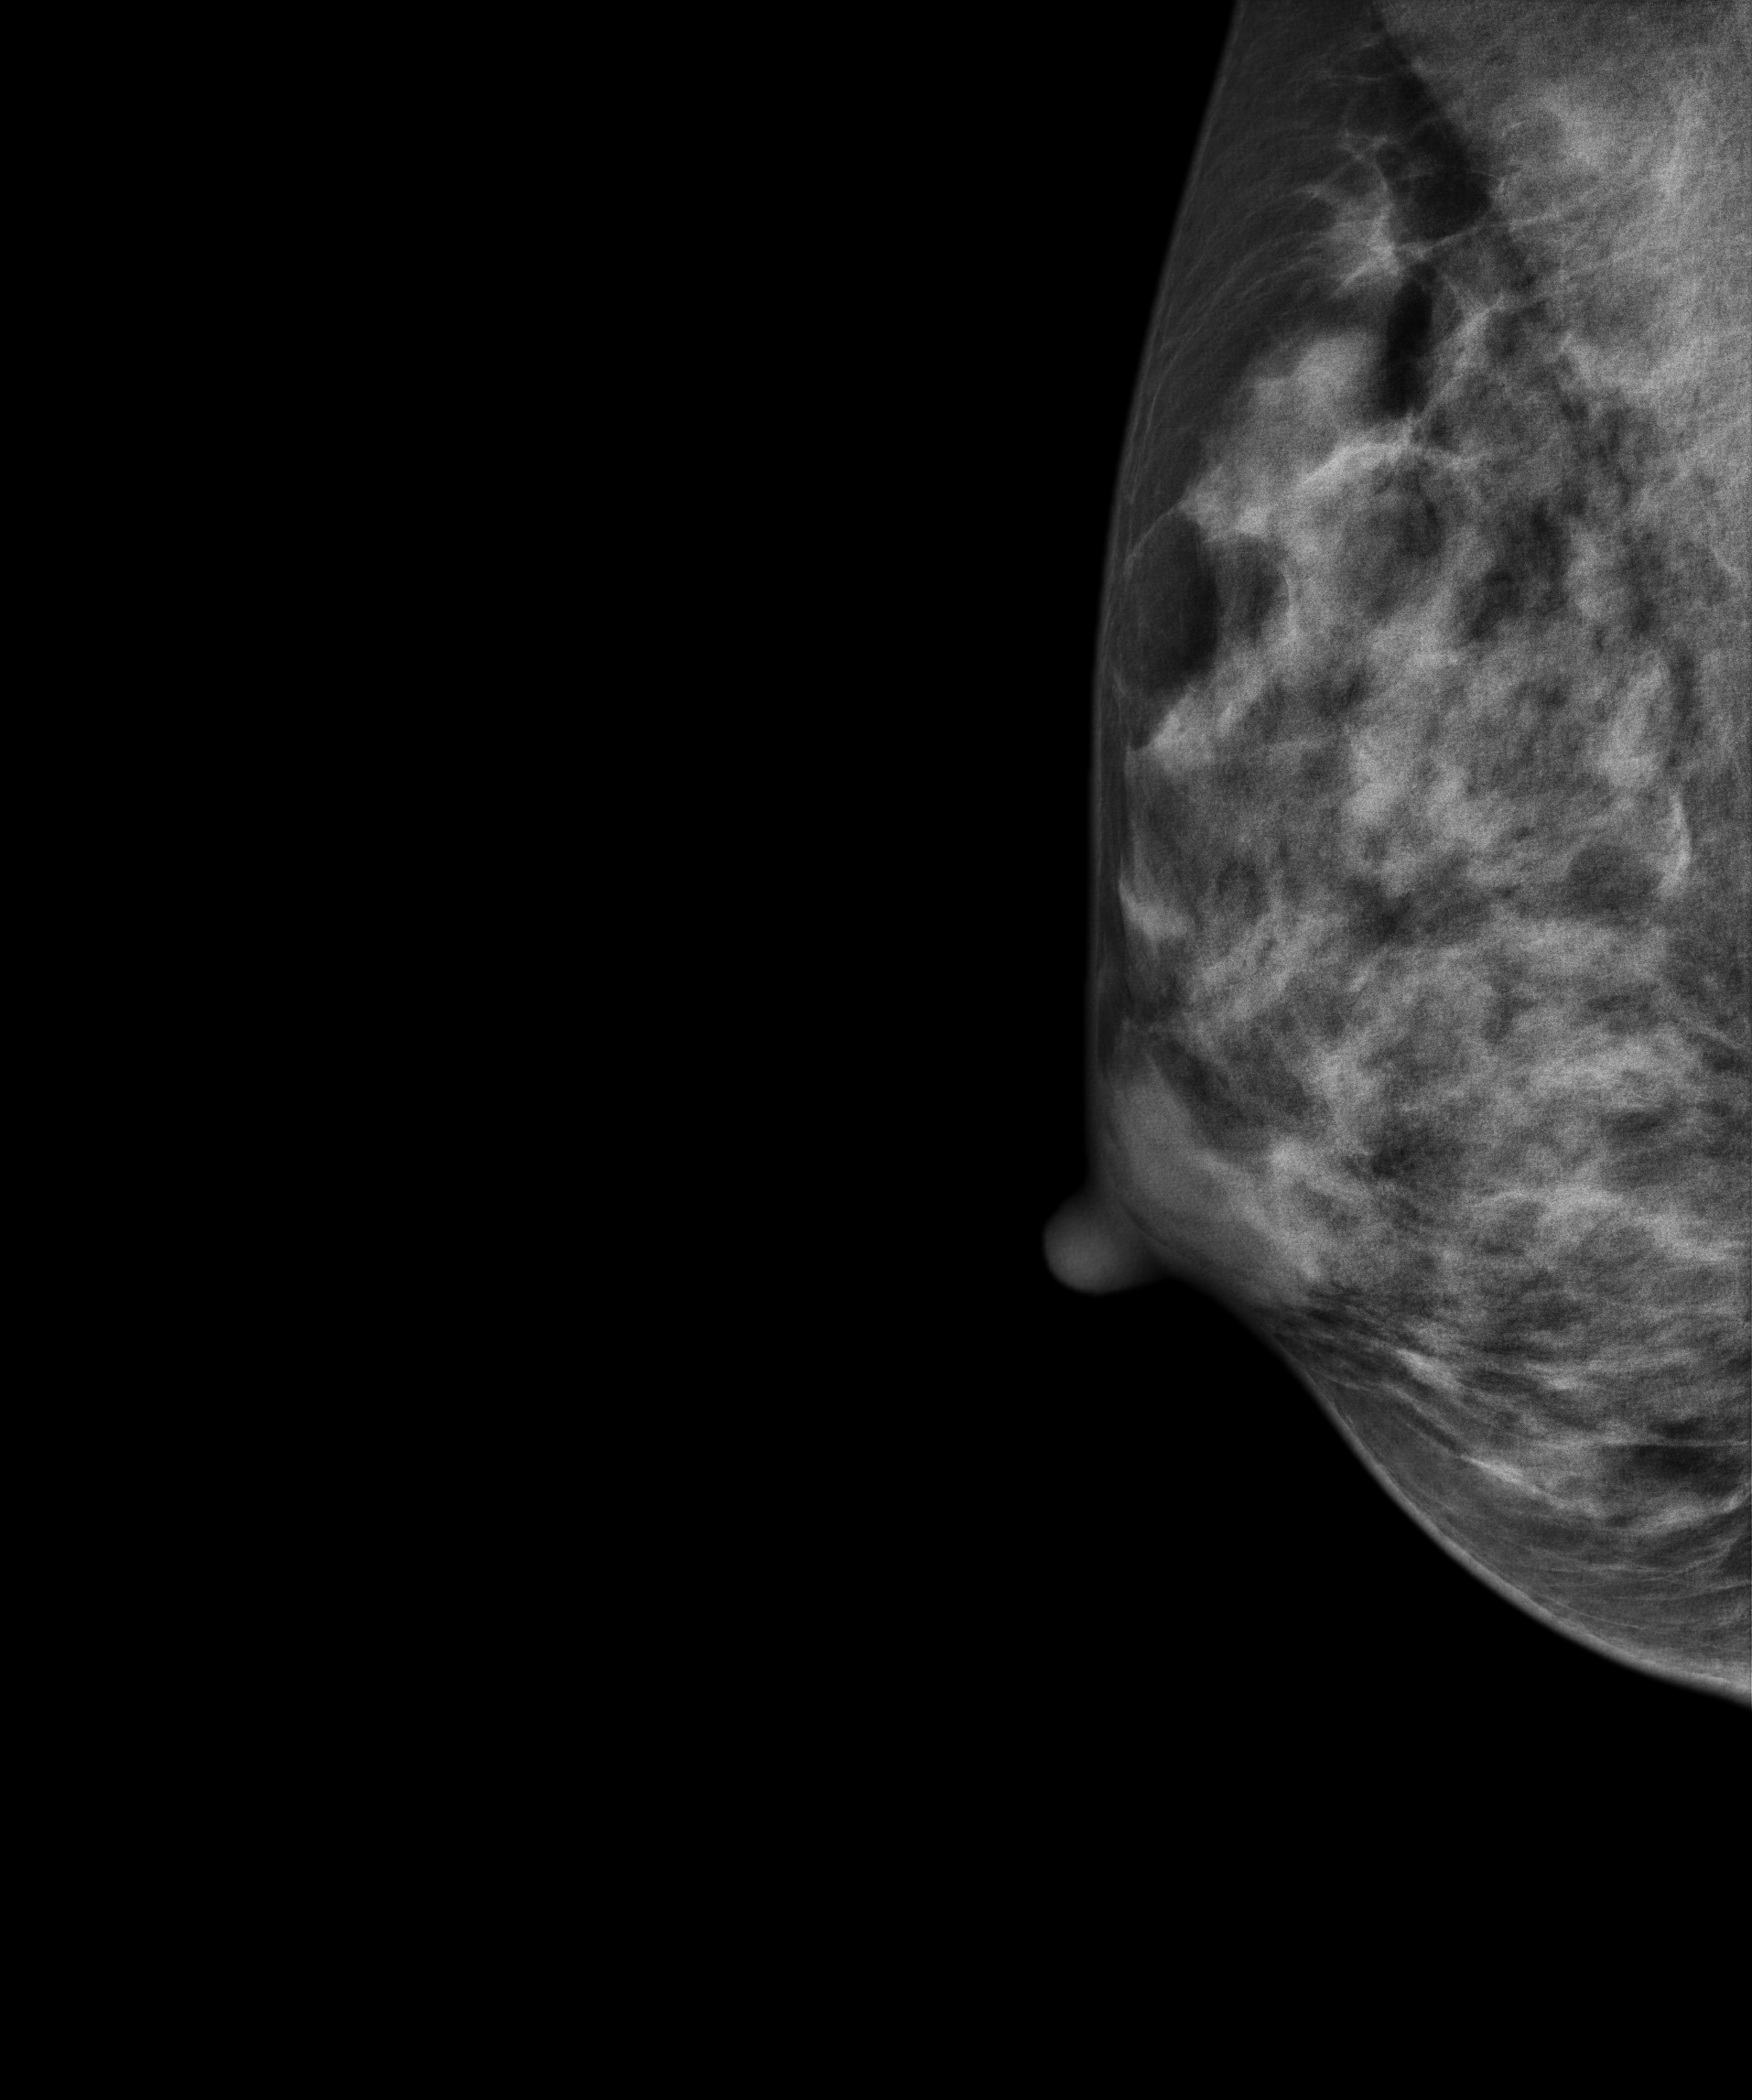
Mammogram — right medio-lateral oblique. 31-year-old patient.
Contralateral breast — no documented abnormality on this side.